Mammogram — right CC. 37-year-old patient.
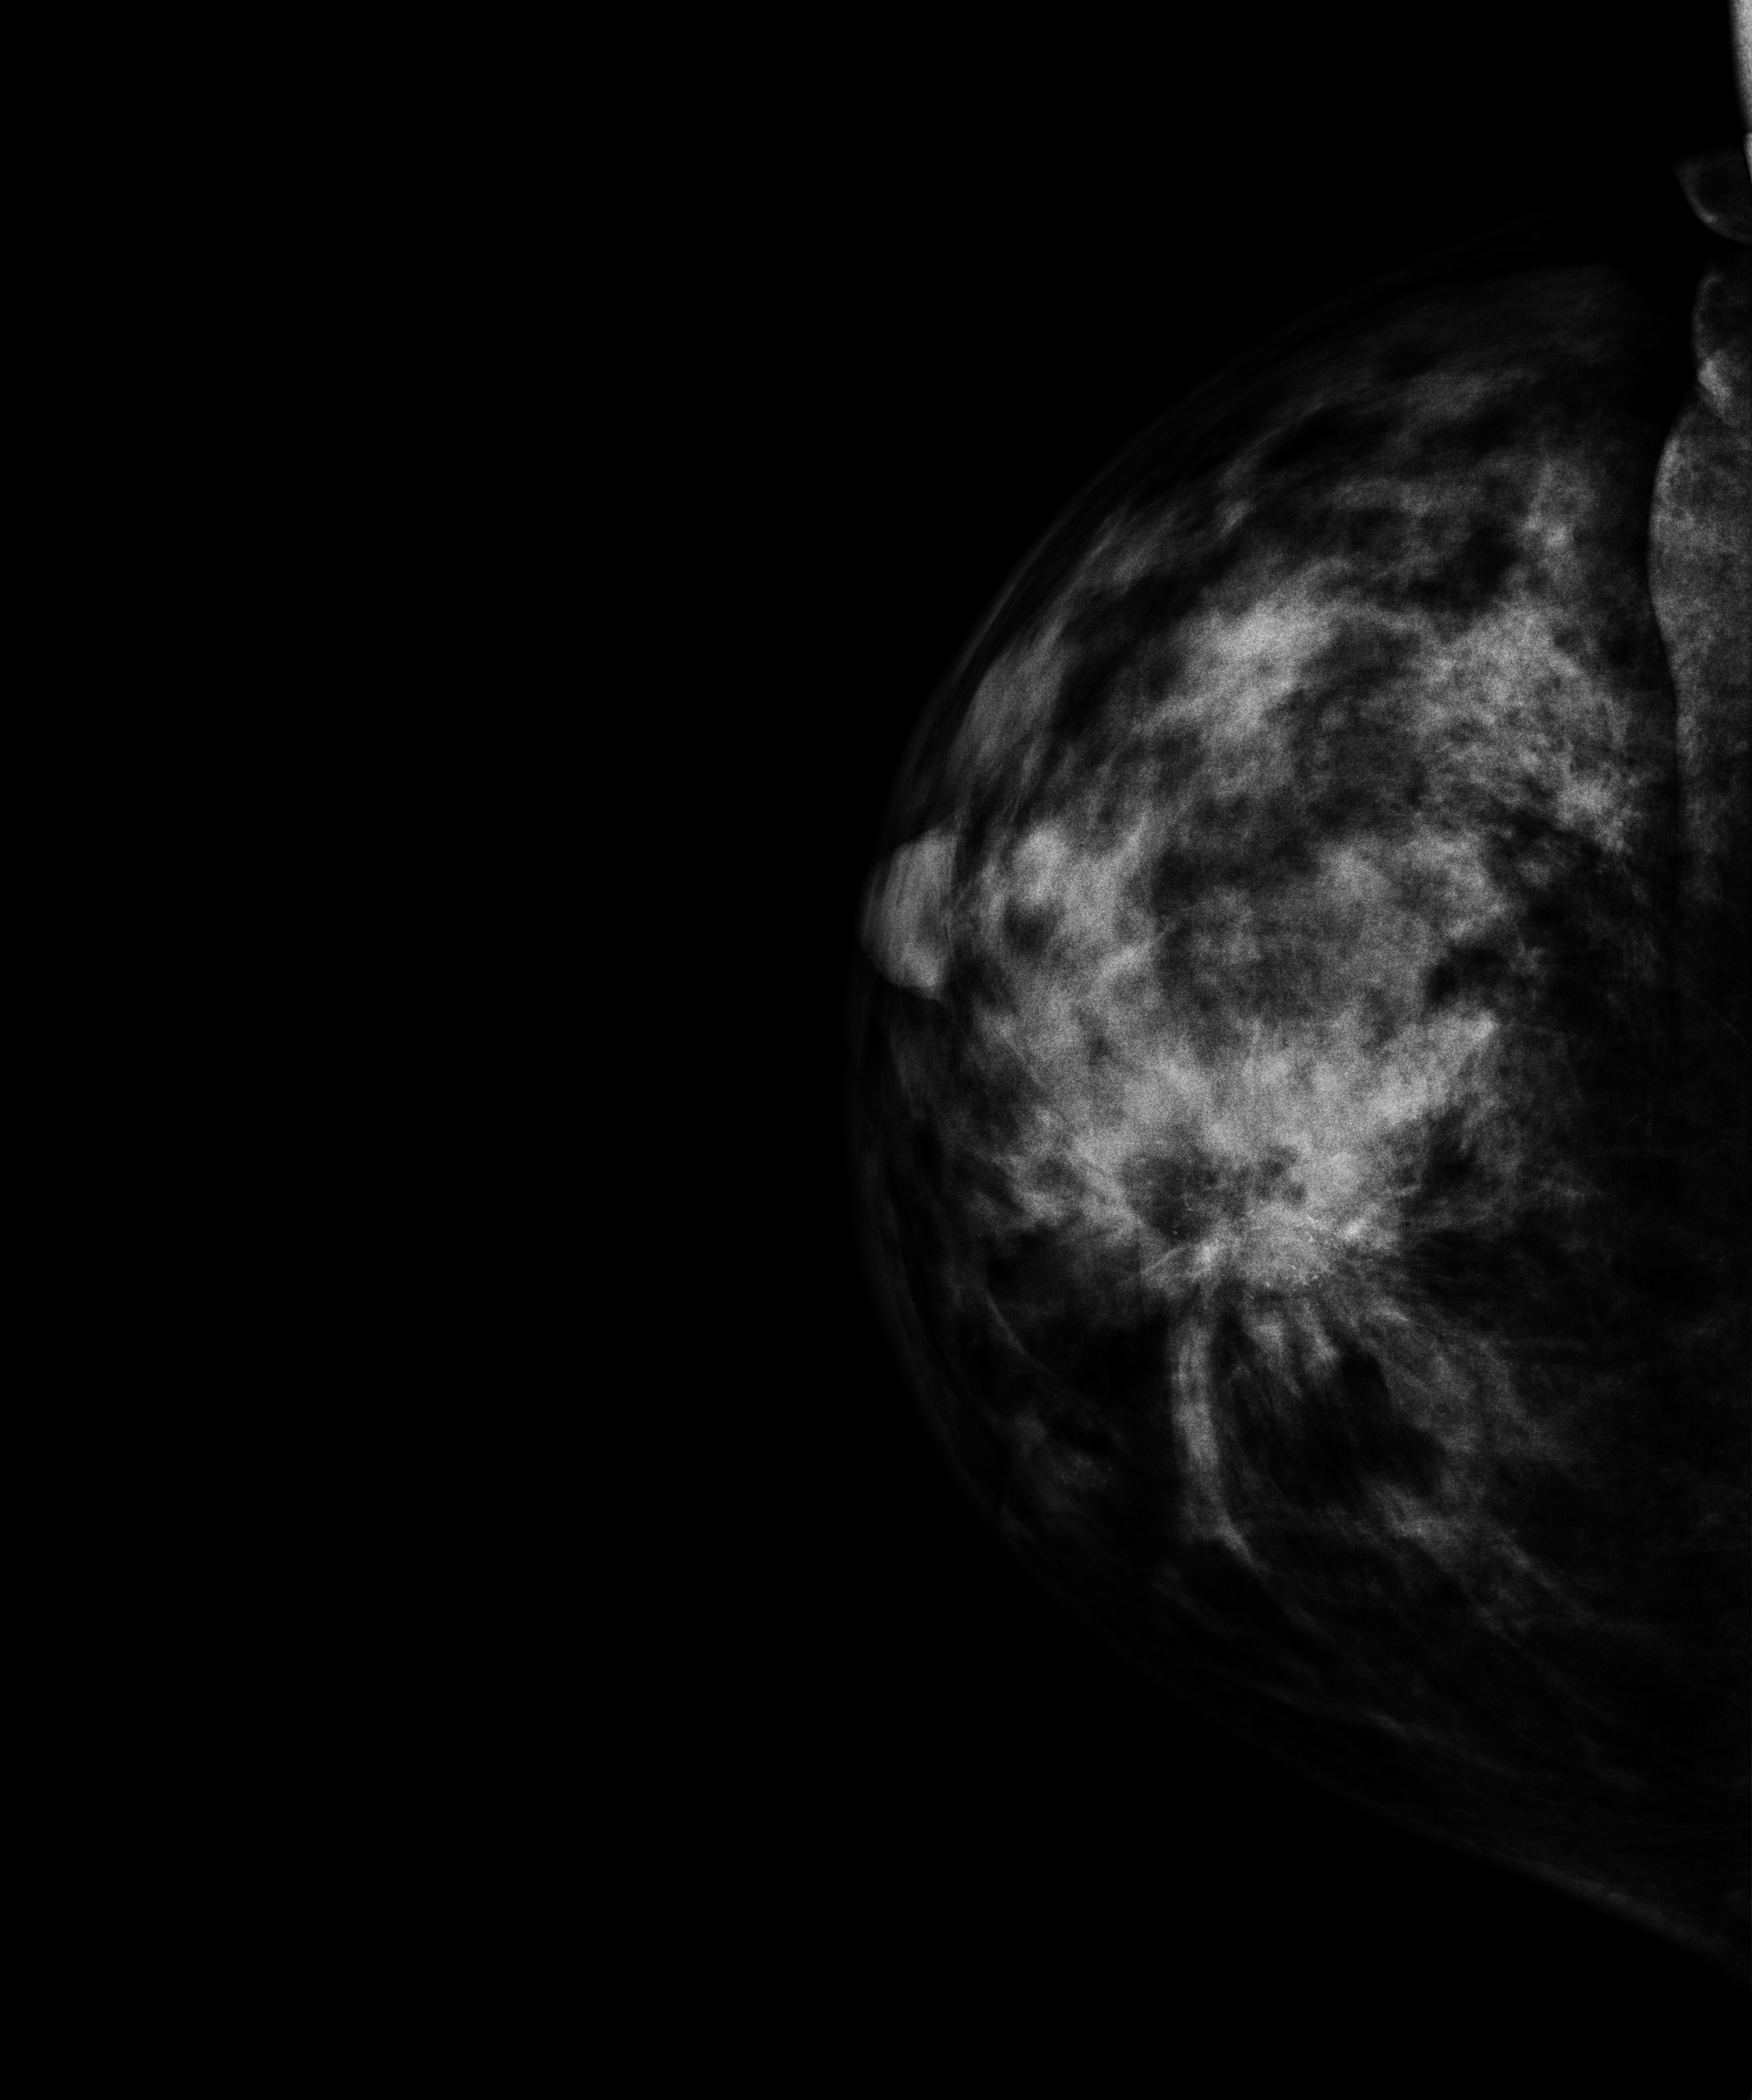
This breast has a mass and calcifications, biopsy-confirmed malignant. Molecular subtype: luminal A.